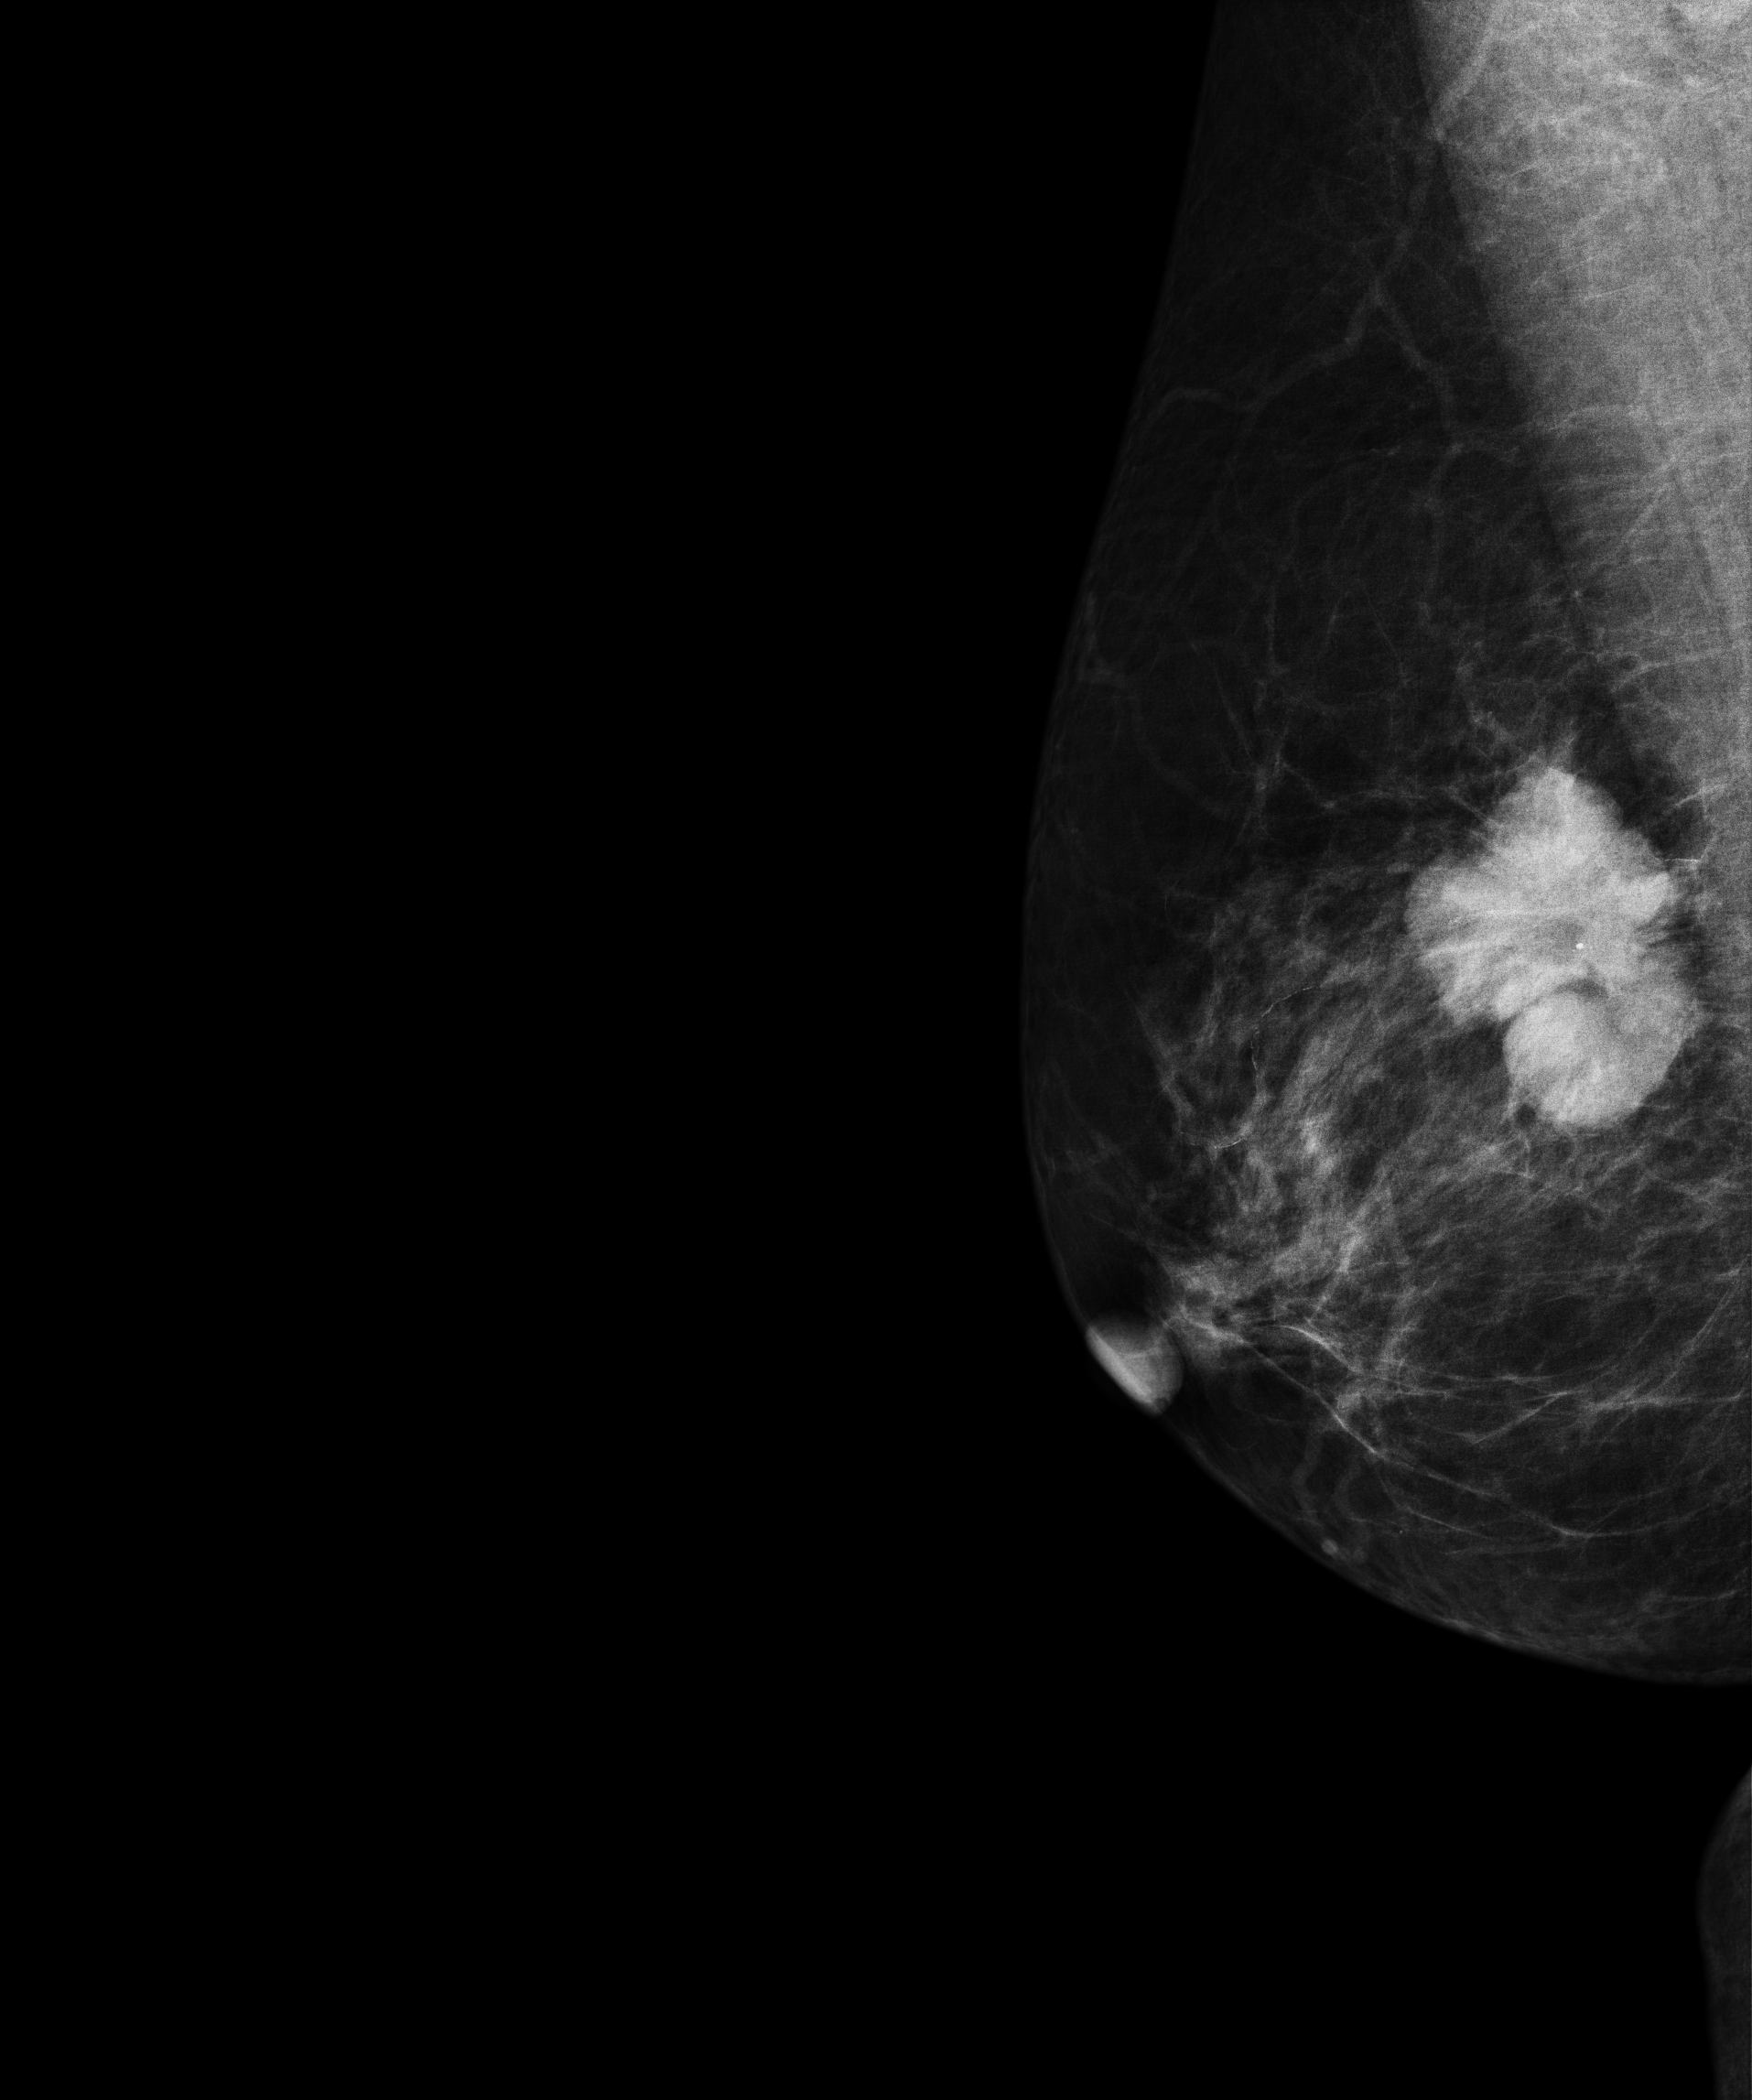
Mammogram, right breast, medio-lateral oblique view. 63-year-old patient.
This breast has a mass, biopsy-confirmed malignant. Molecular subtype: luminal B.